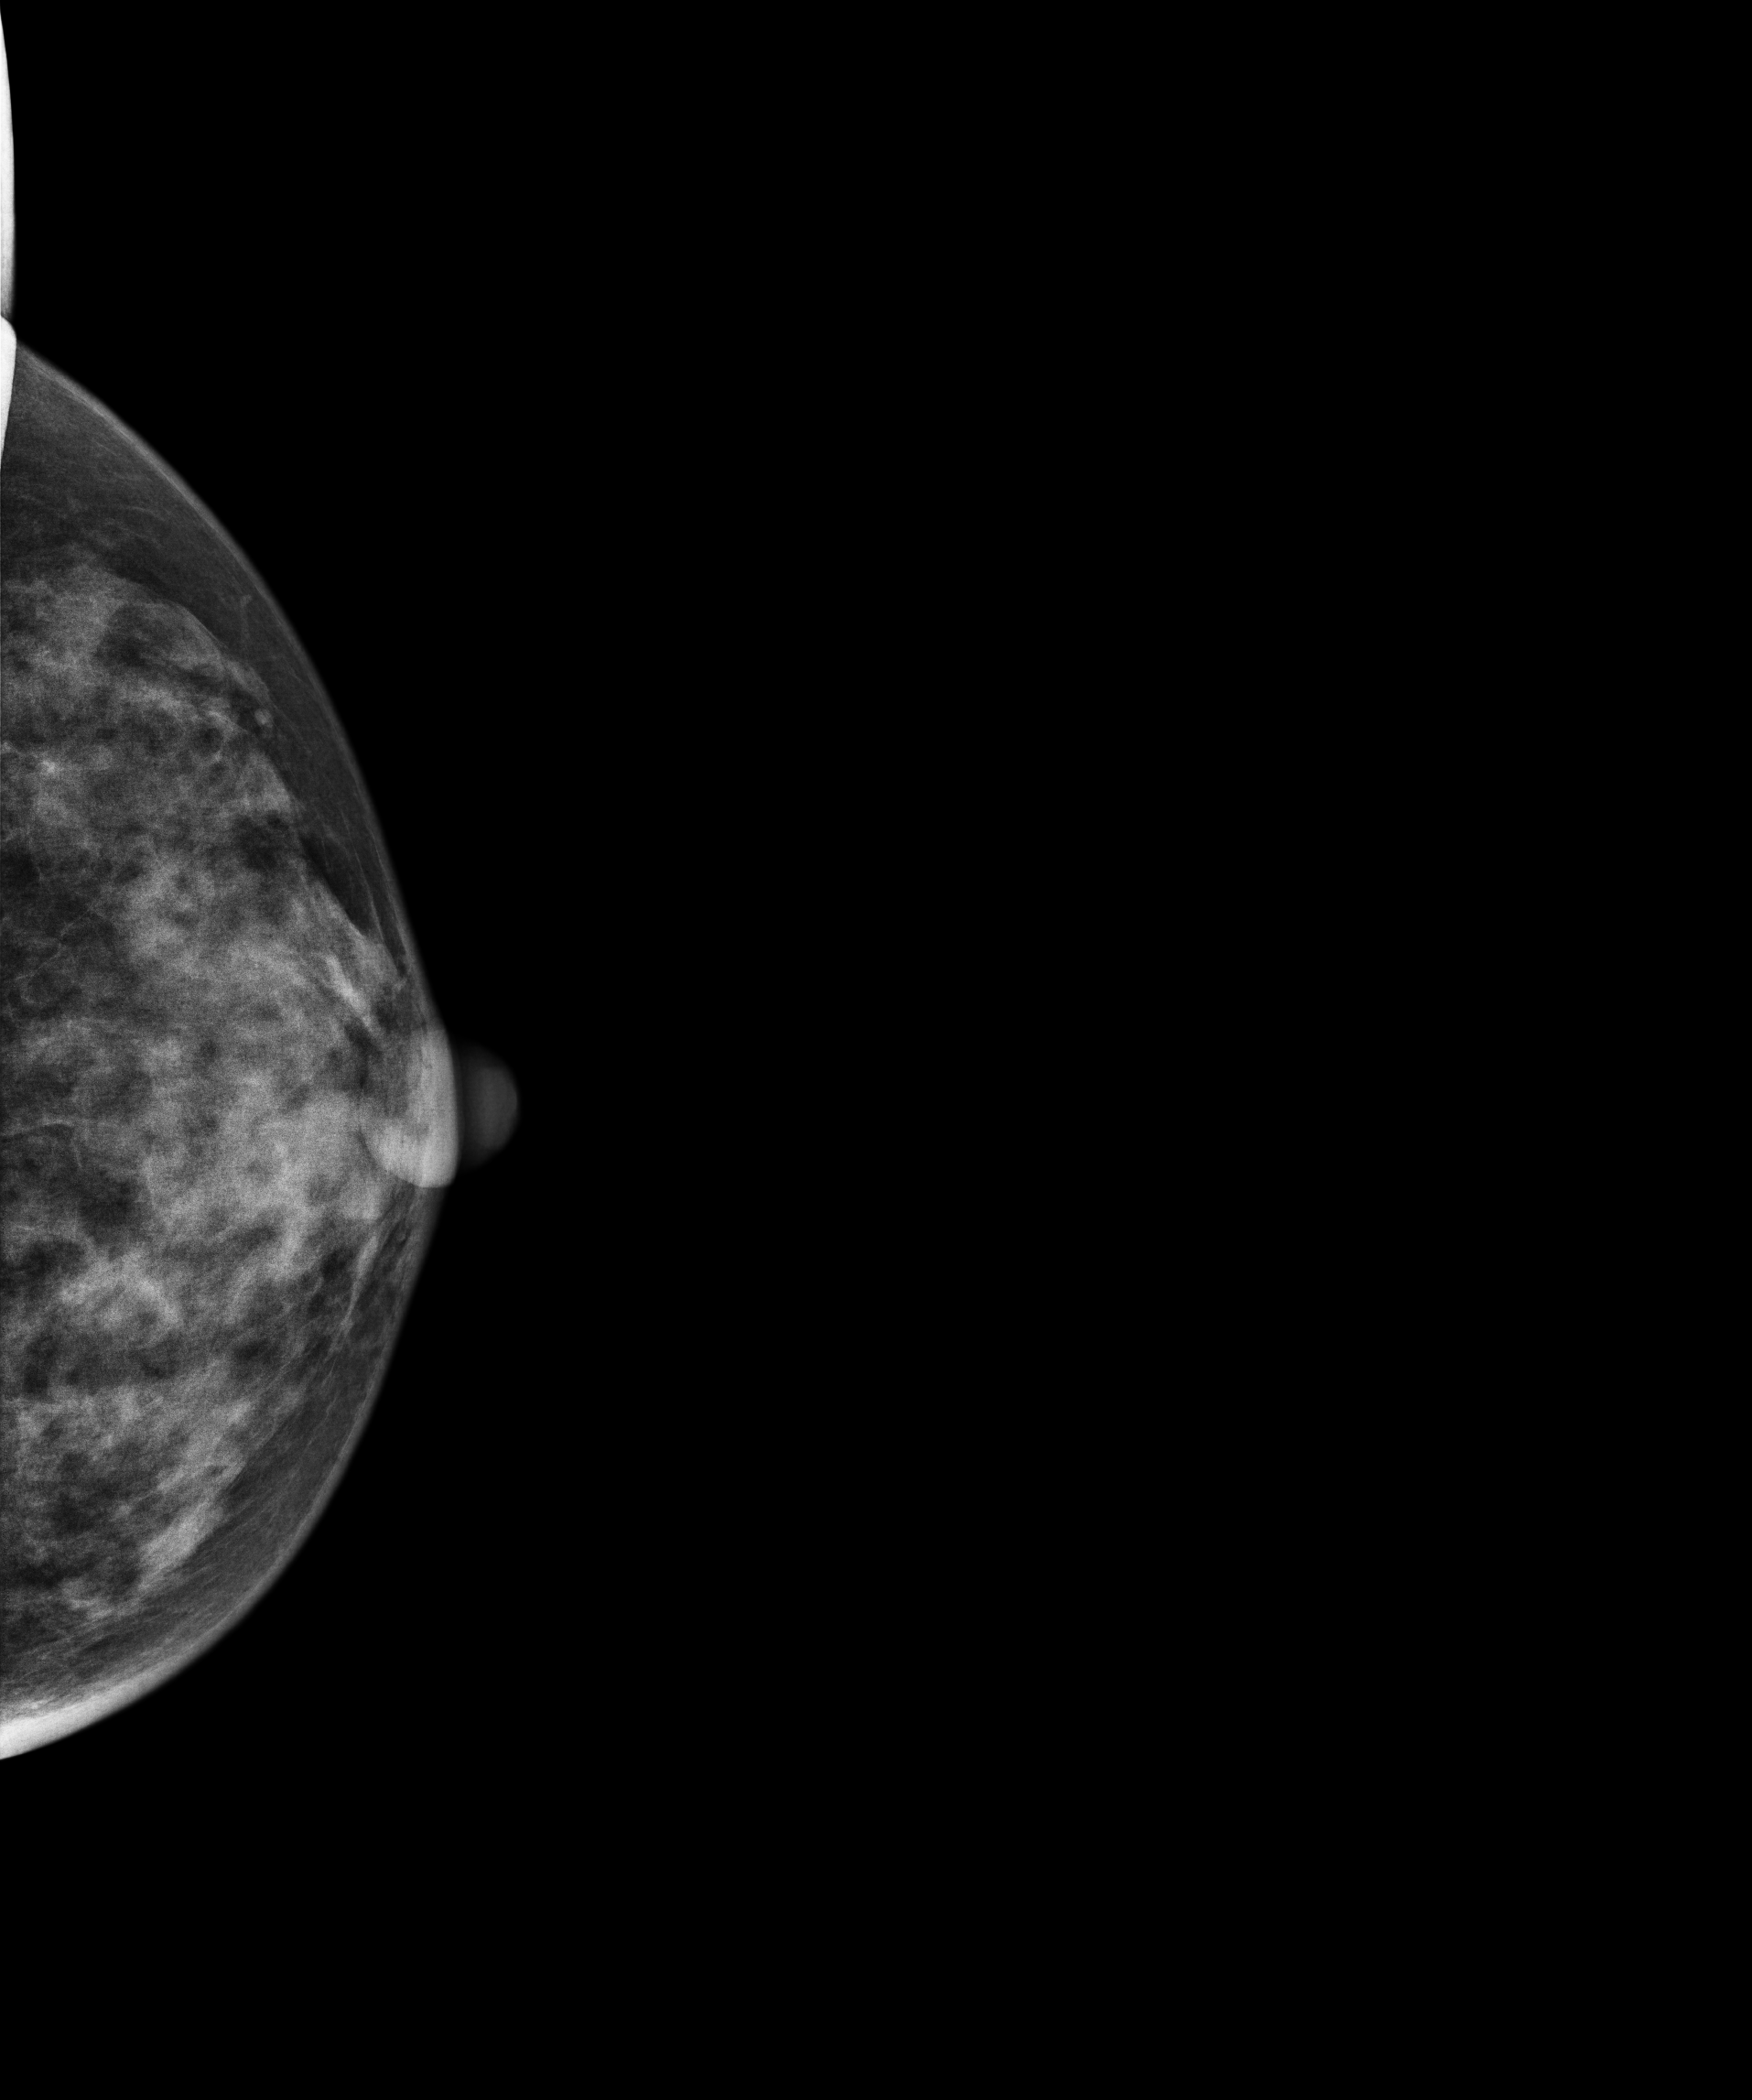
Mammogram — left cranio-caudal. Patient age 46.
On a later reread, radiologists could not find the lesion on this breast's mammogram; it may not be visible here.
This breast has a mass, histologically confirmed benign.